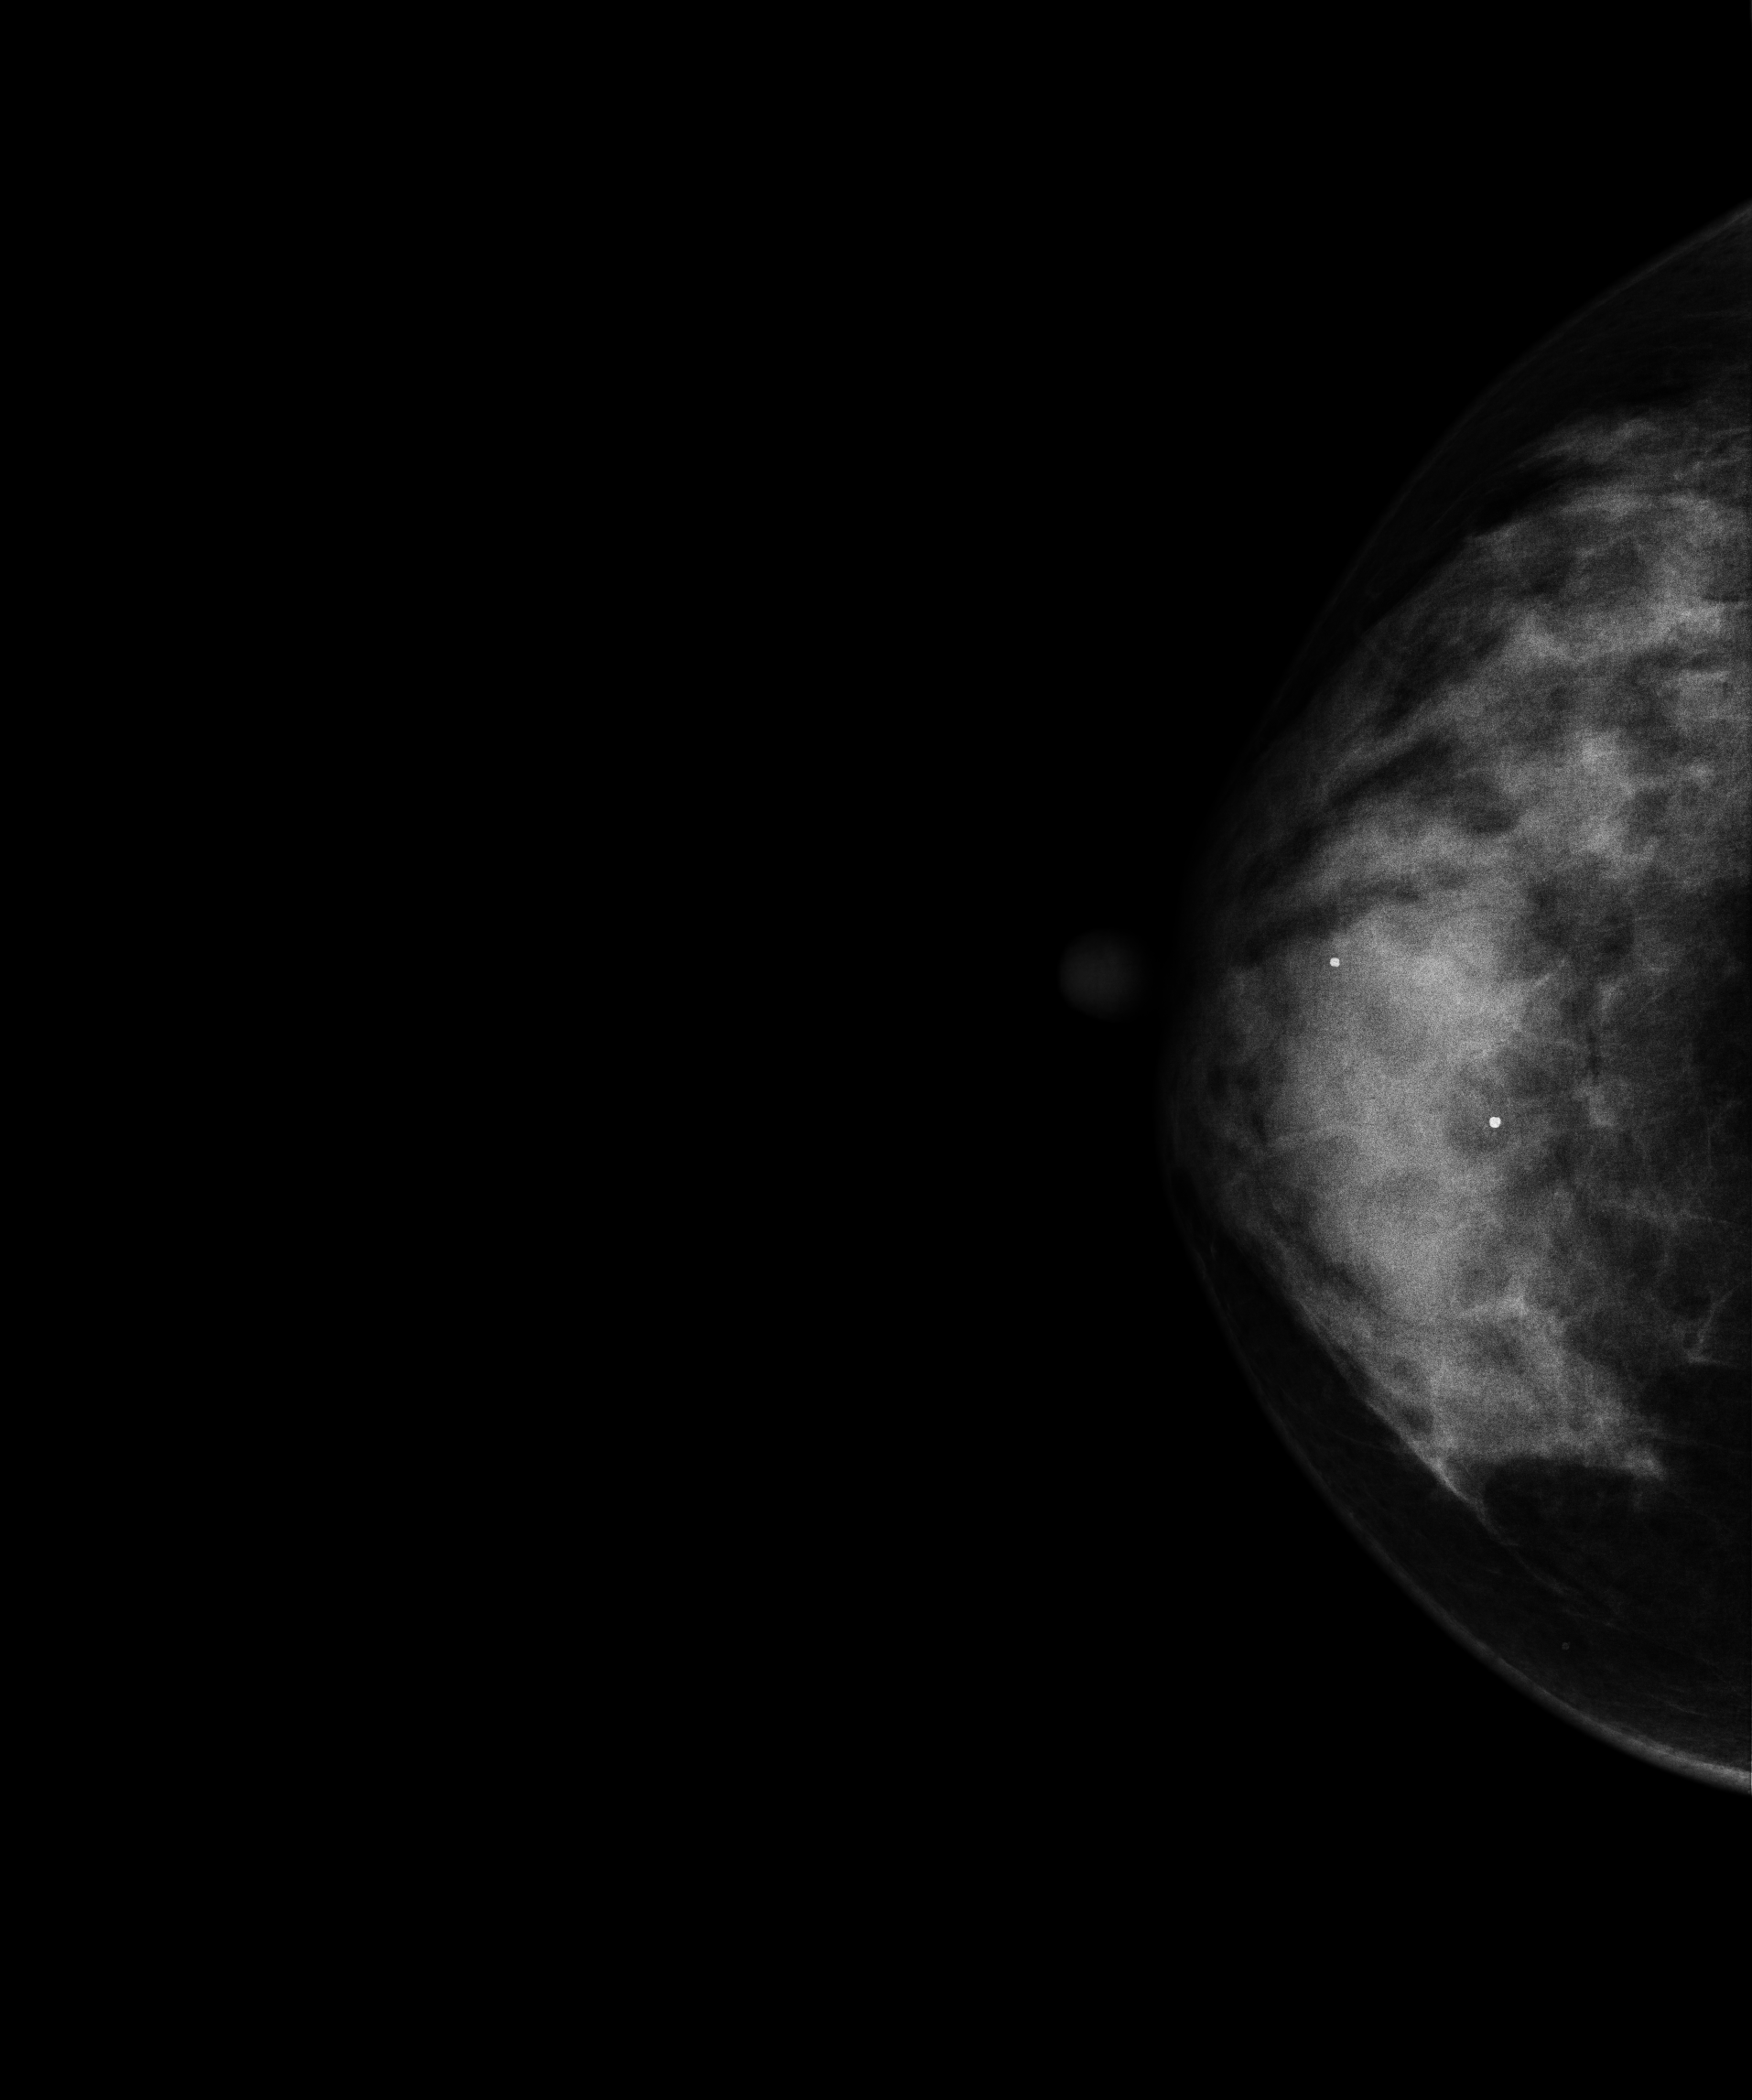
Mammogram — right cranio-caudal. Patient age 47.
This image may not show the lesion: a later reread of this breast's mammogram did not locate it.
This breast has a mass, biopsy-confirmed benign.